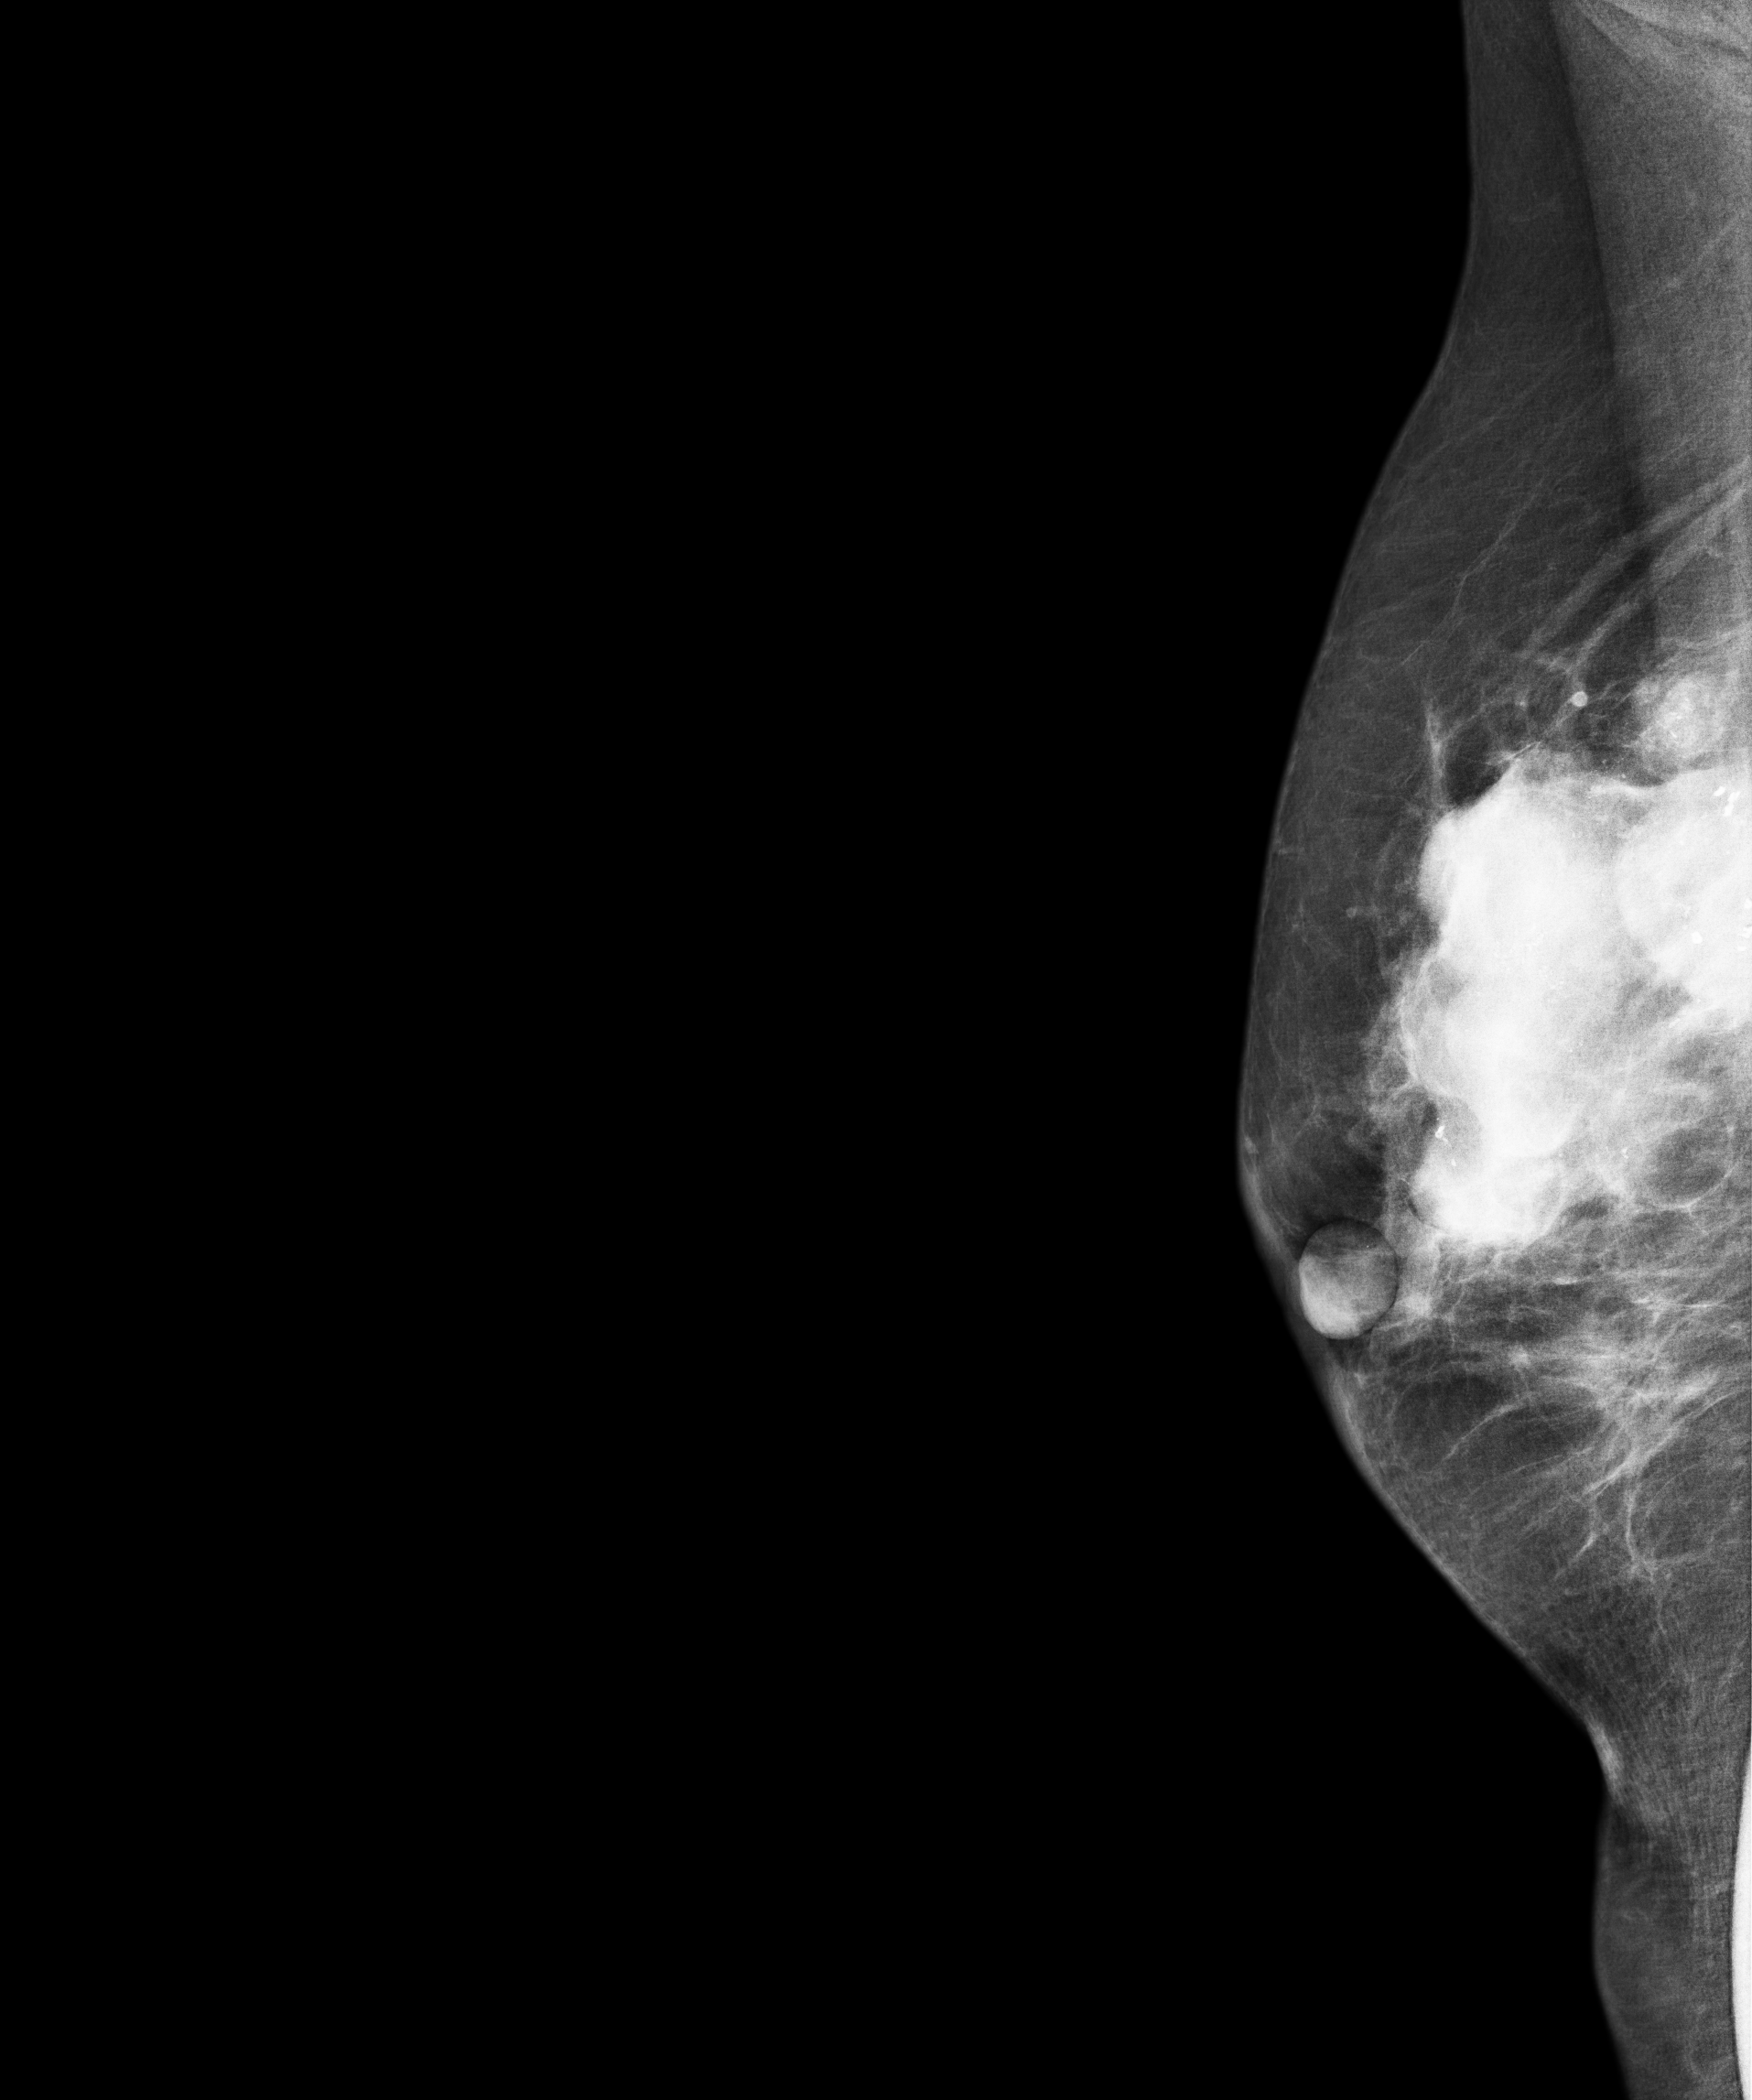
MLO mammogram of the right breast. 69-year-old patient.
This breast has a mass and calcifications, pathology-confirmed malignant.